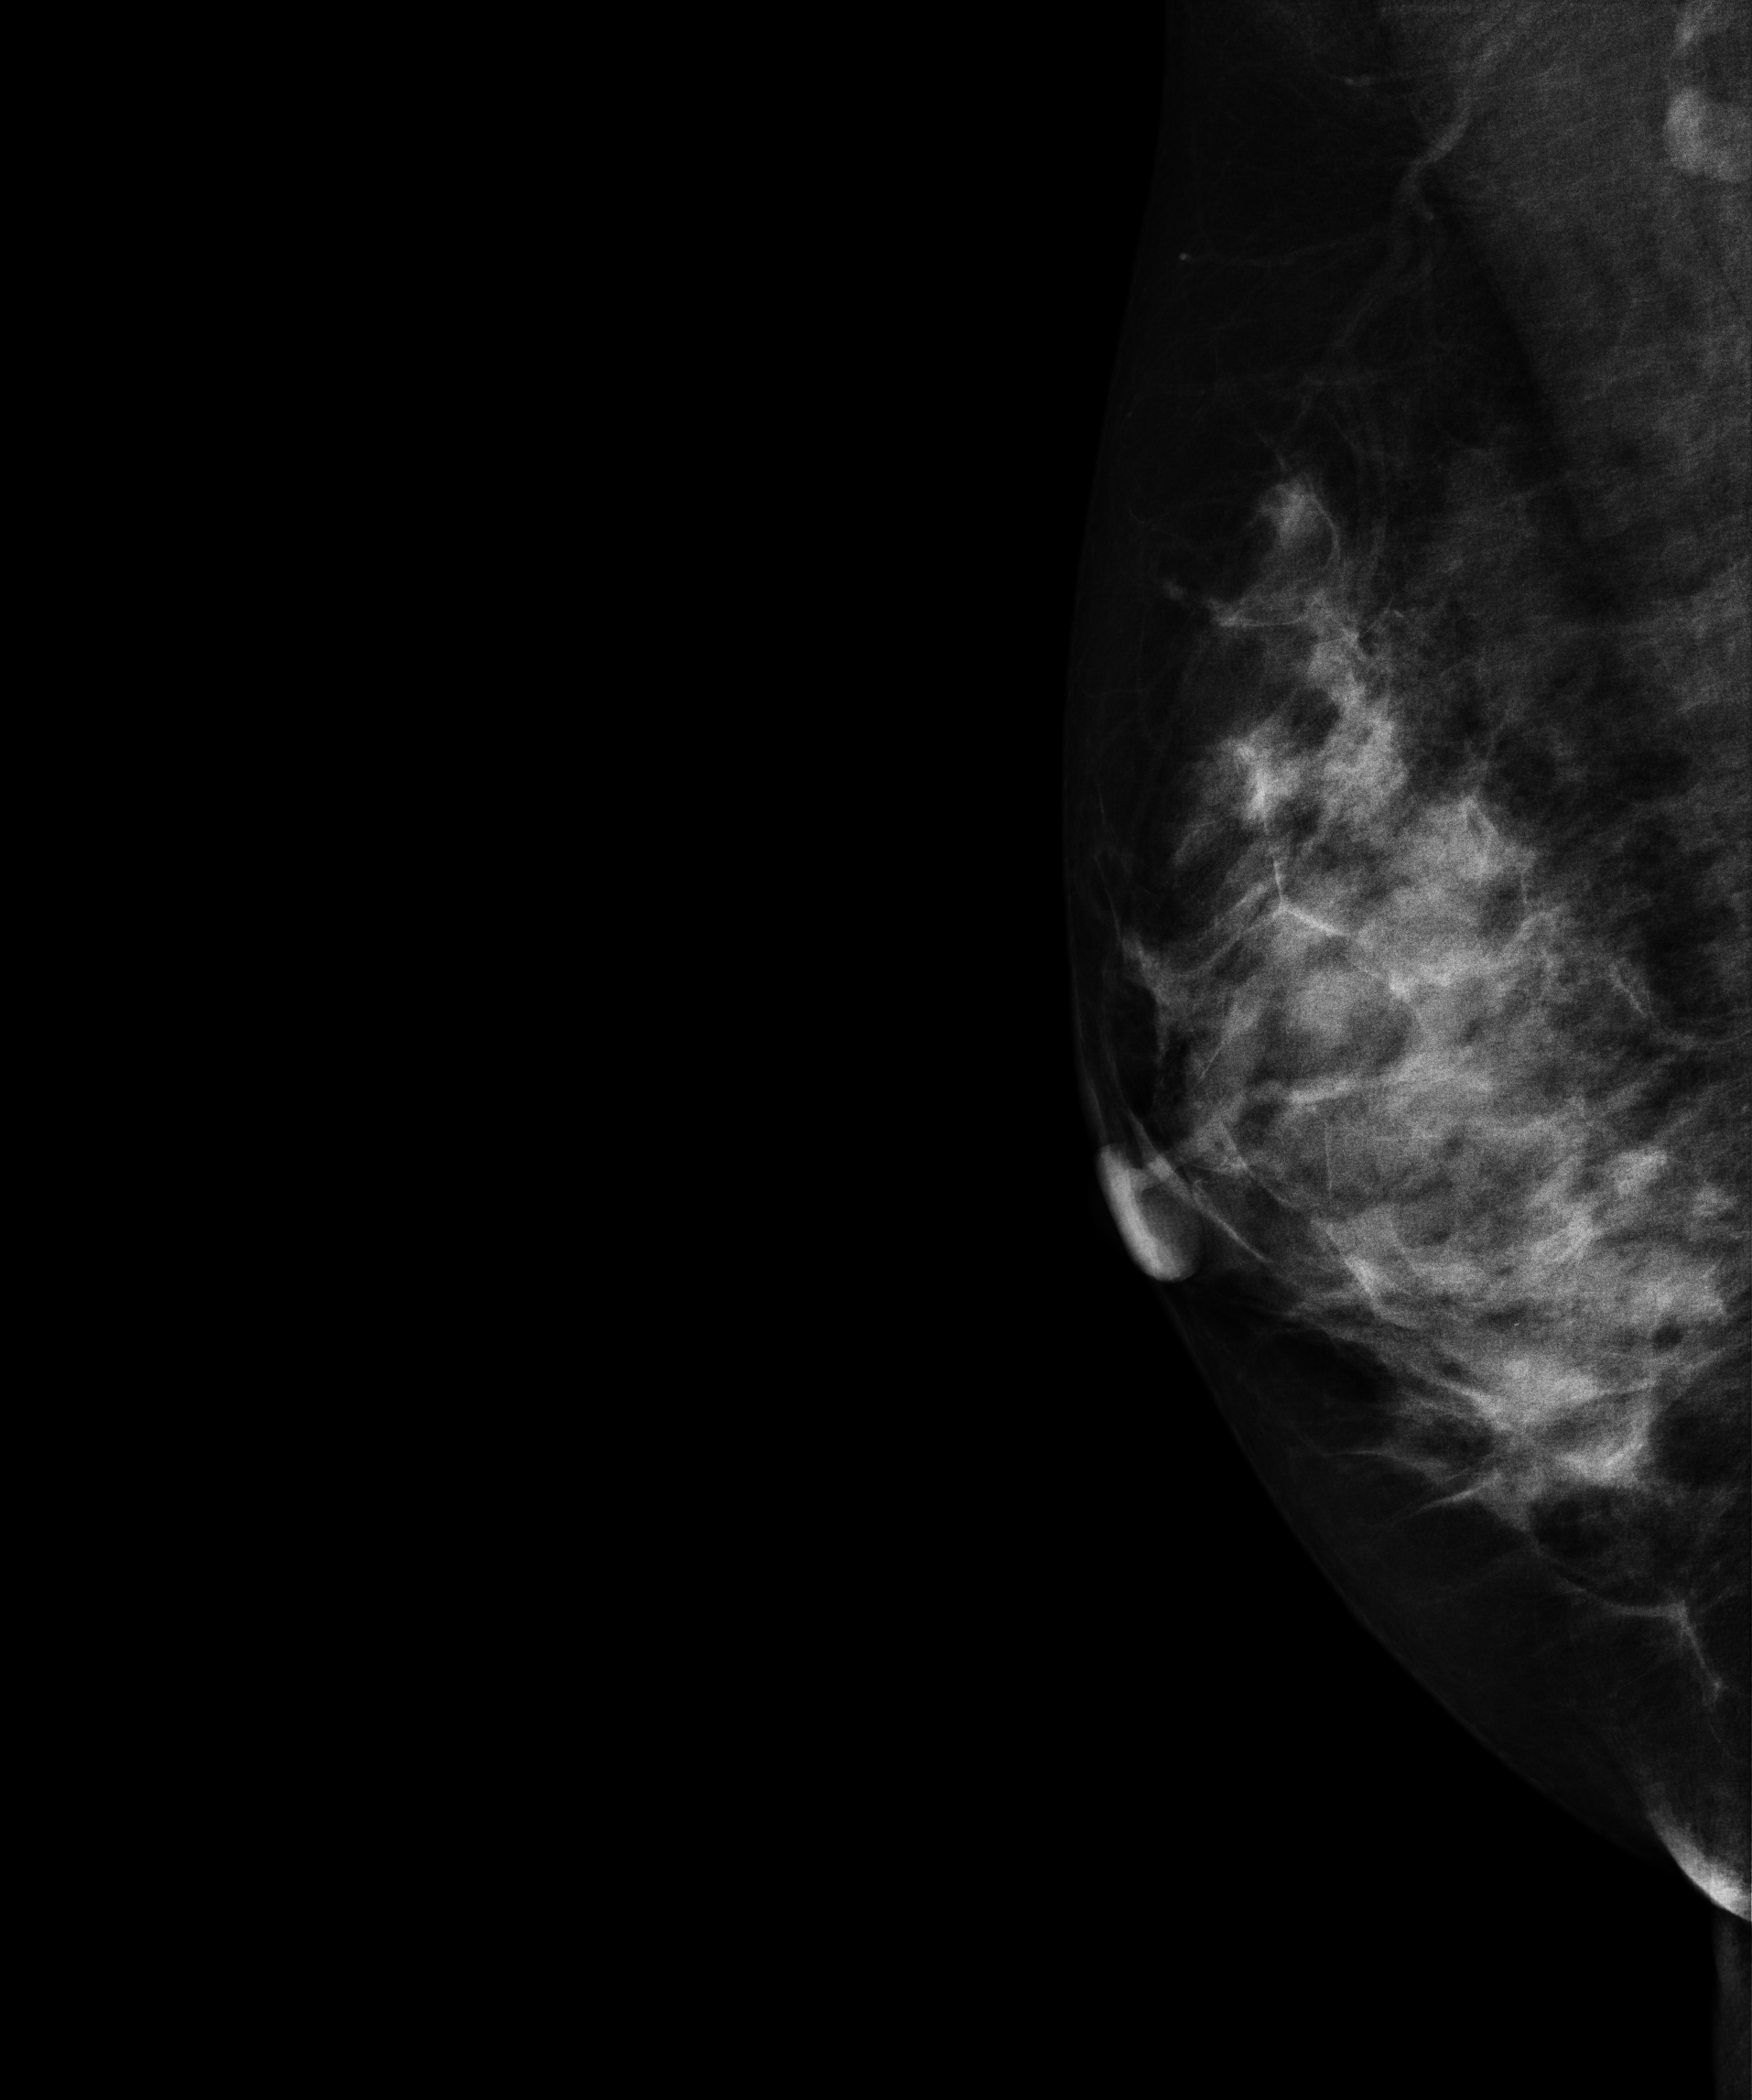
Right-breast mammogram, medio-lateral oblique. Patient age 36.
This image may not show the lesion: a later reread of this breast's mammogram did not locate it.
This breast has a mass, histologically confirmed benign.